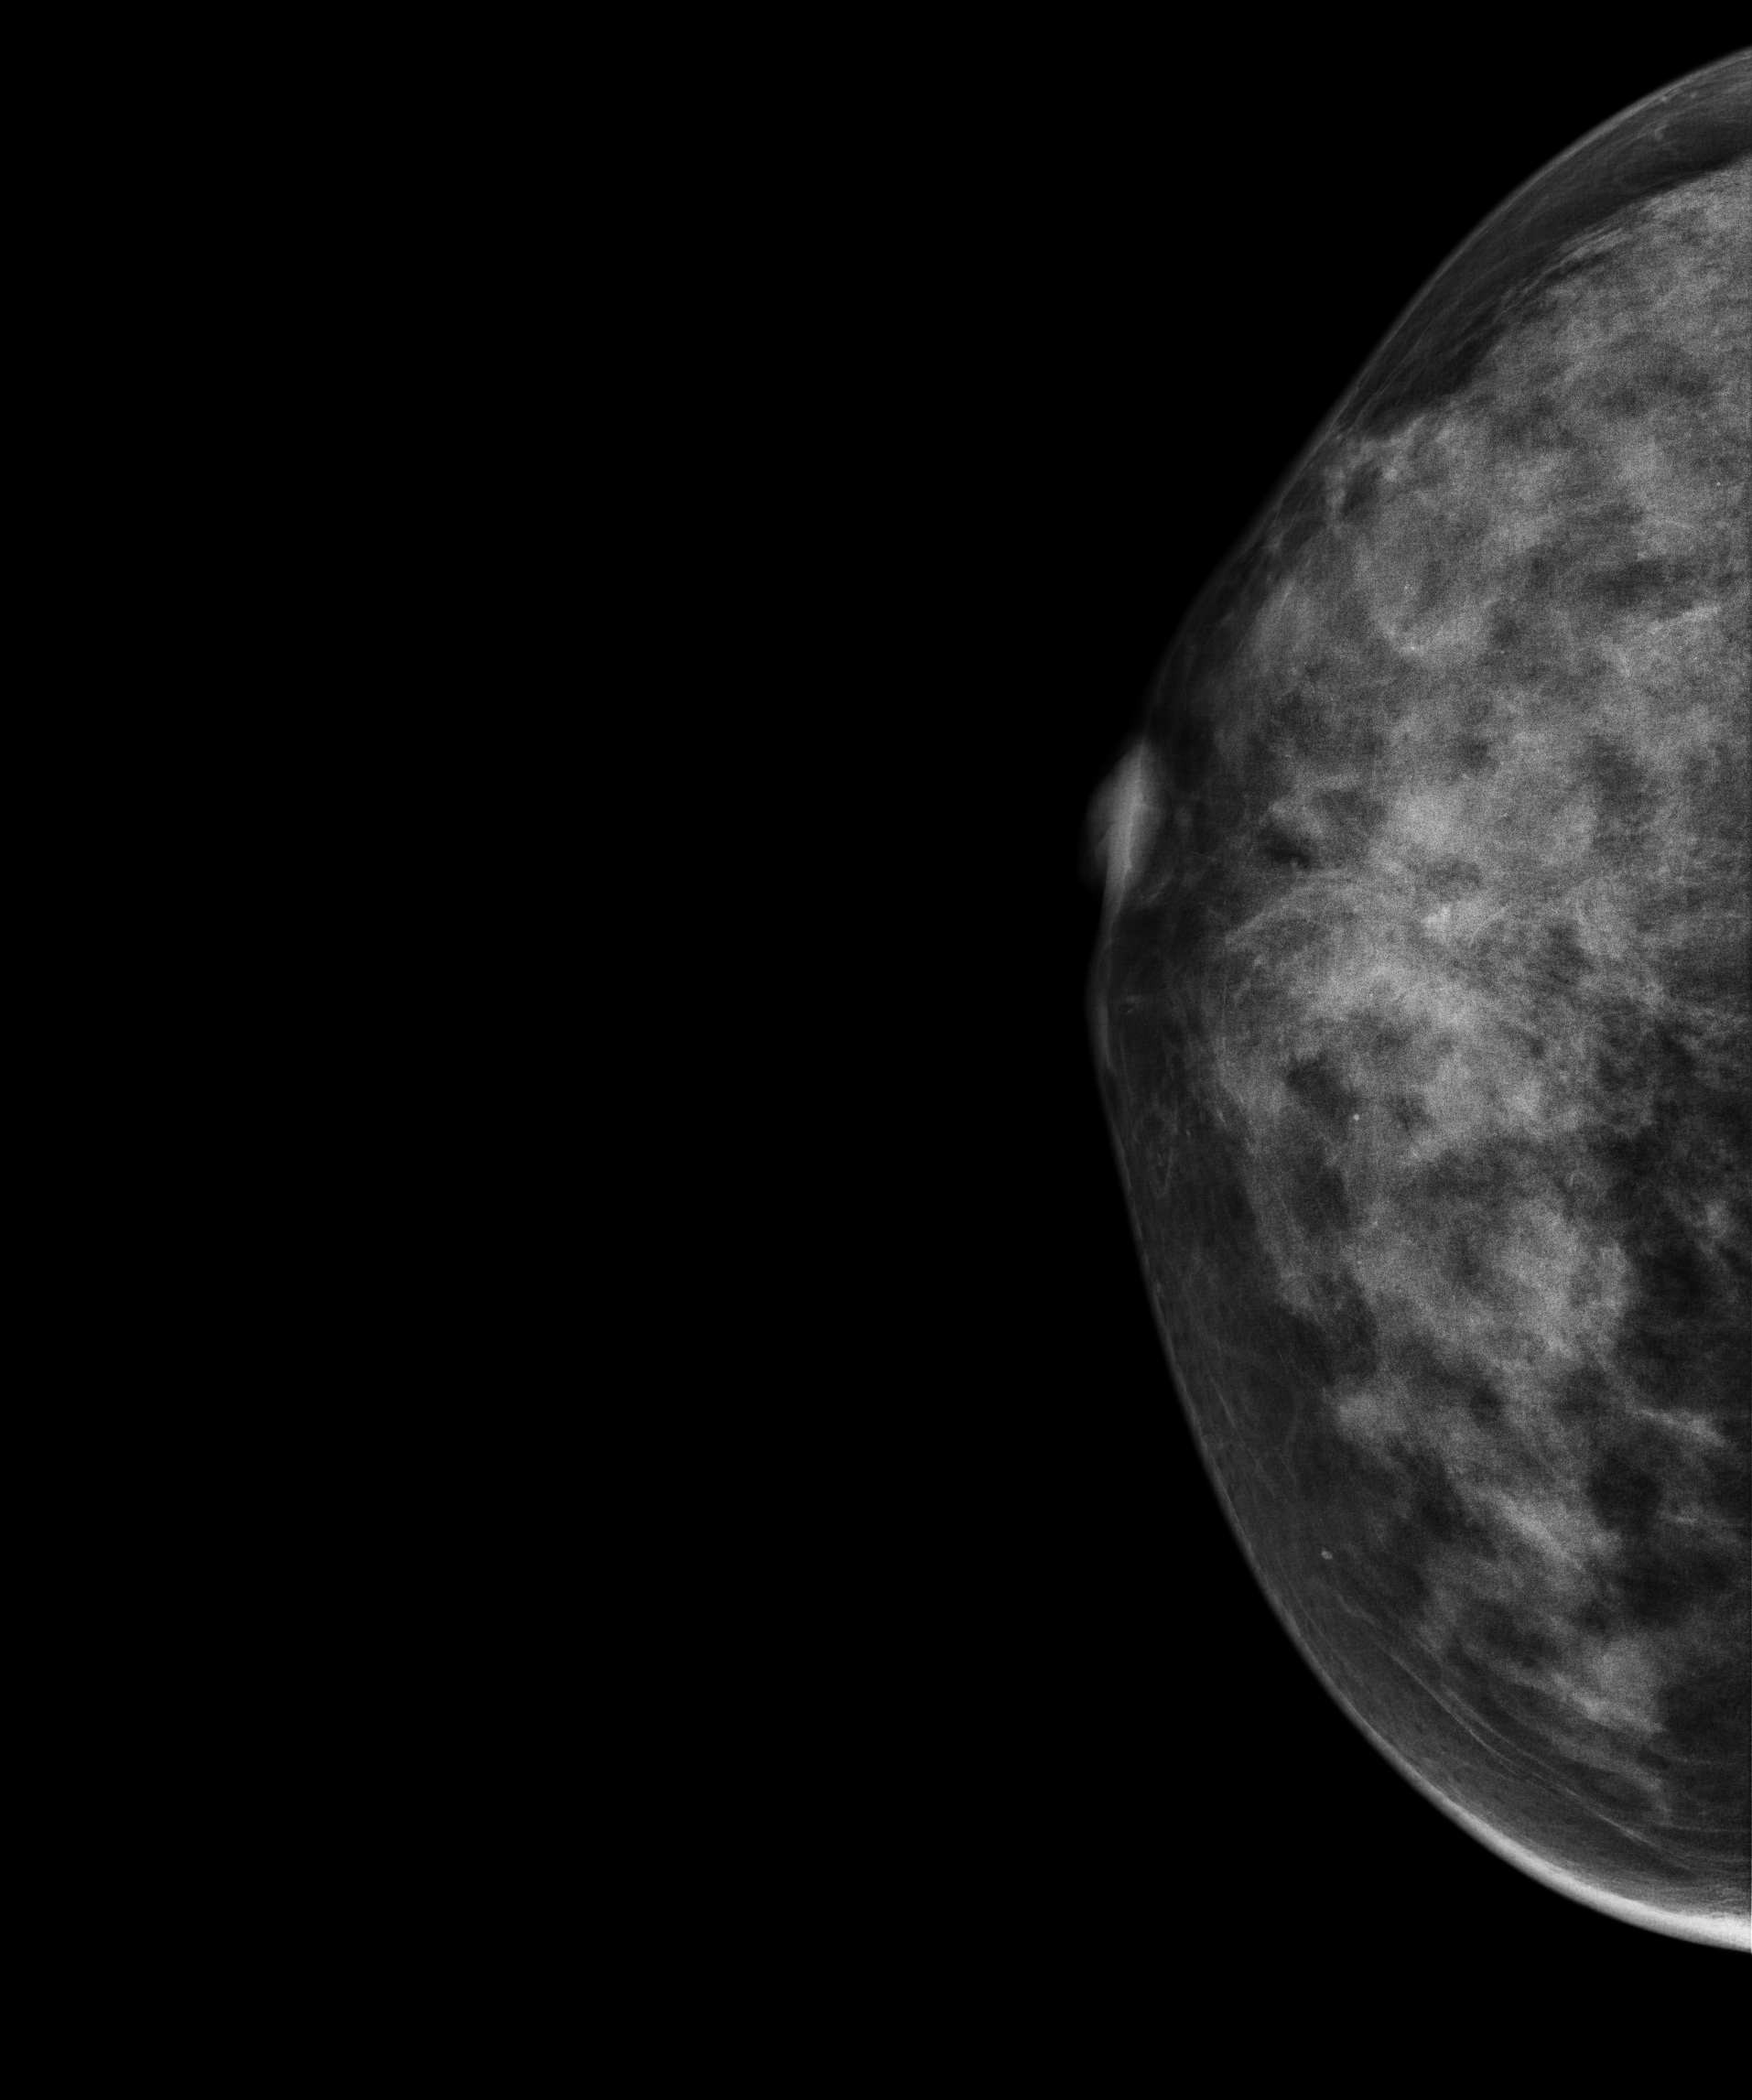
Mammogram, right breast, CC view. 45-year-old patient.
This breast has a mass and calcifications, histologically confirmed benign.